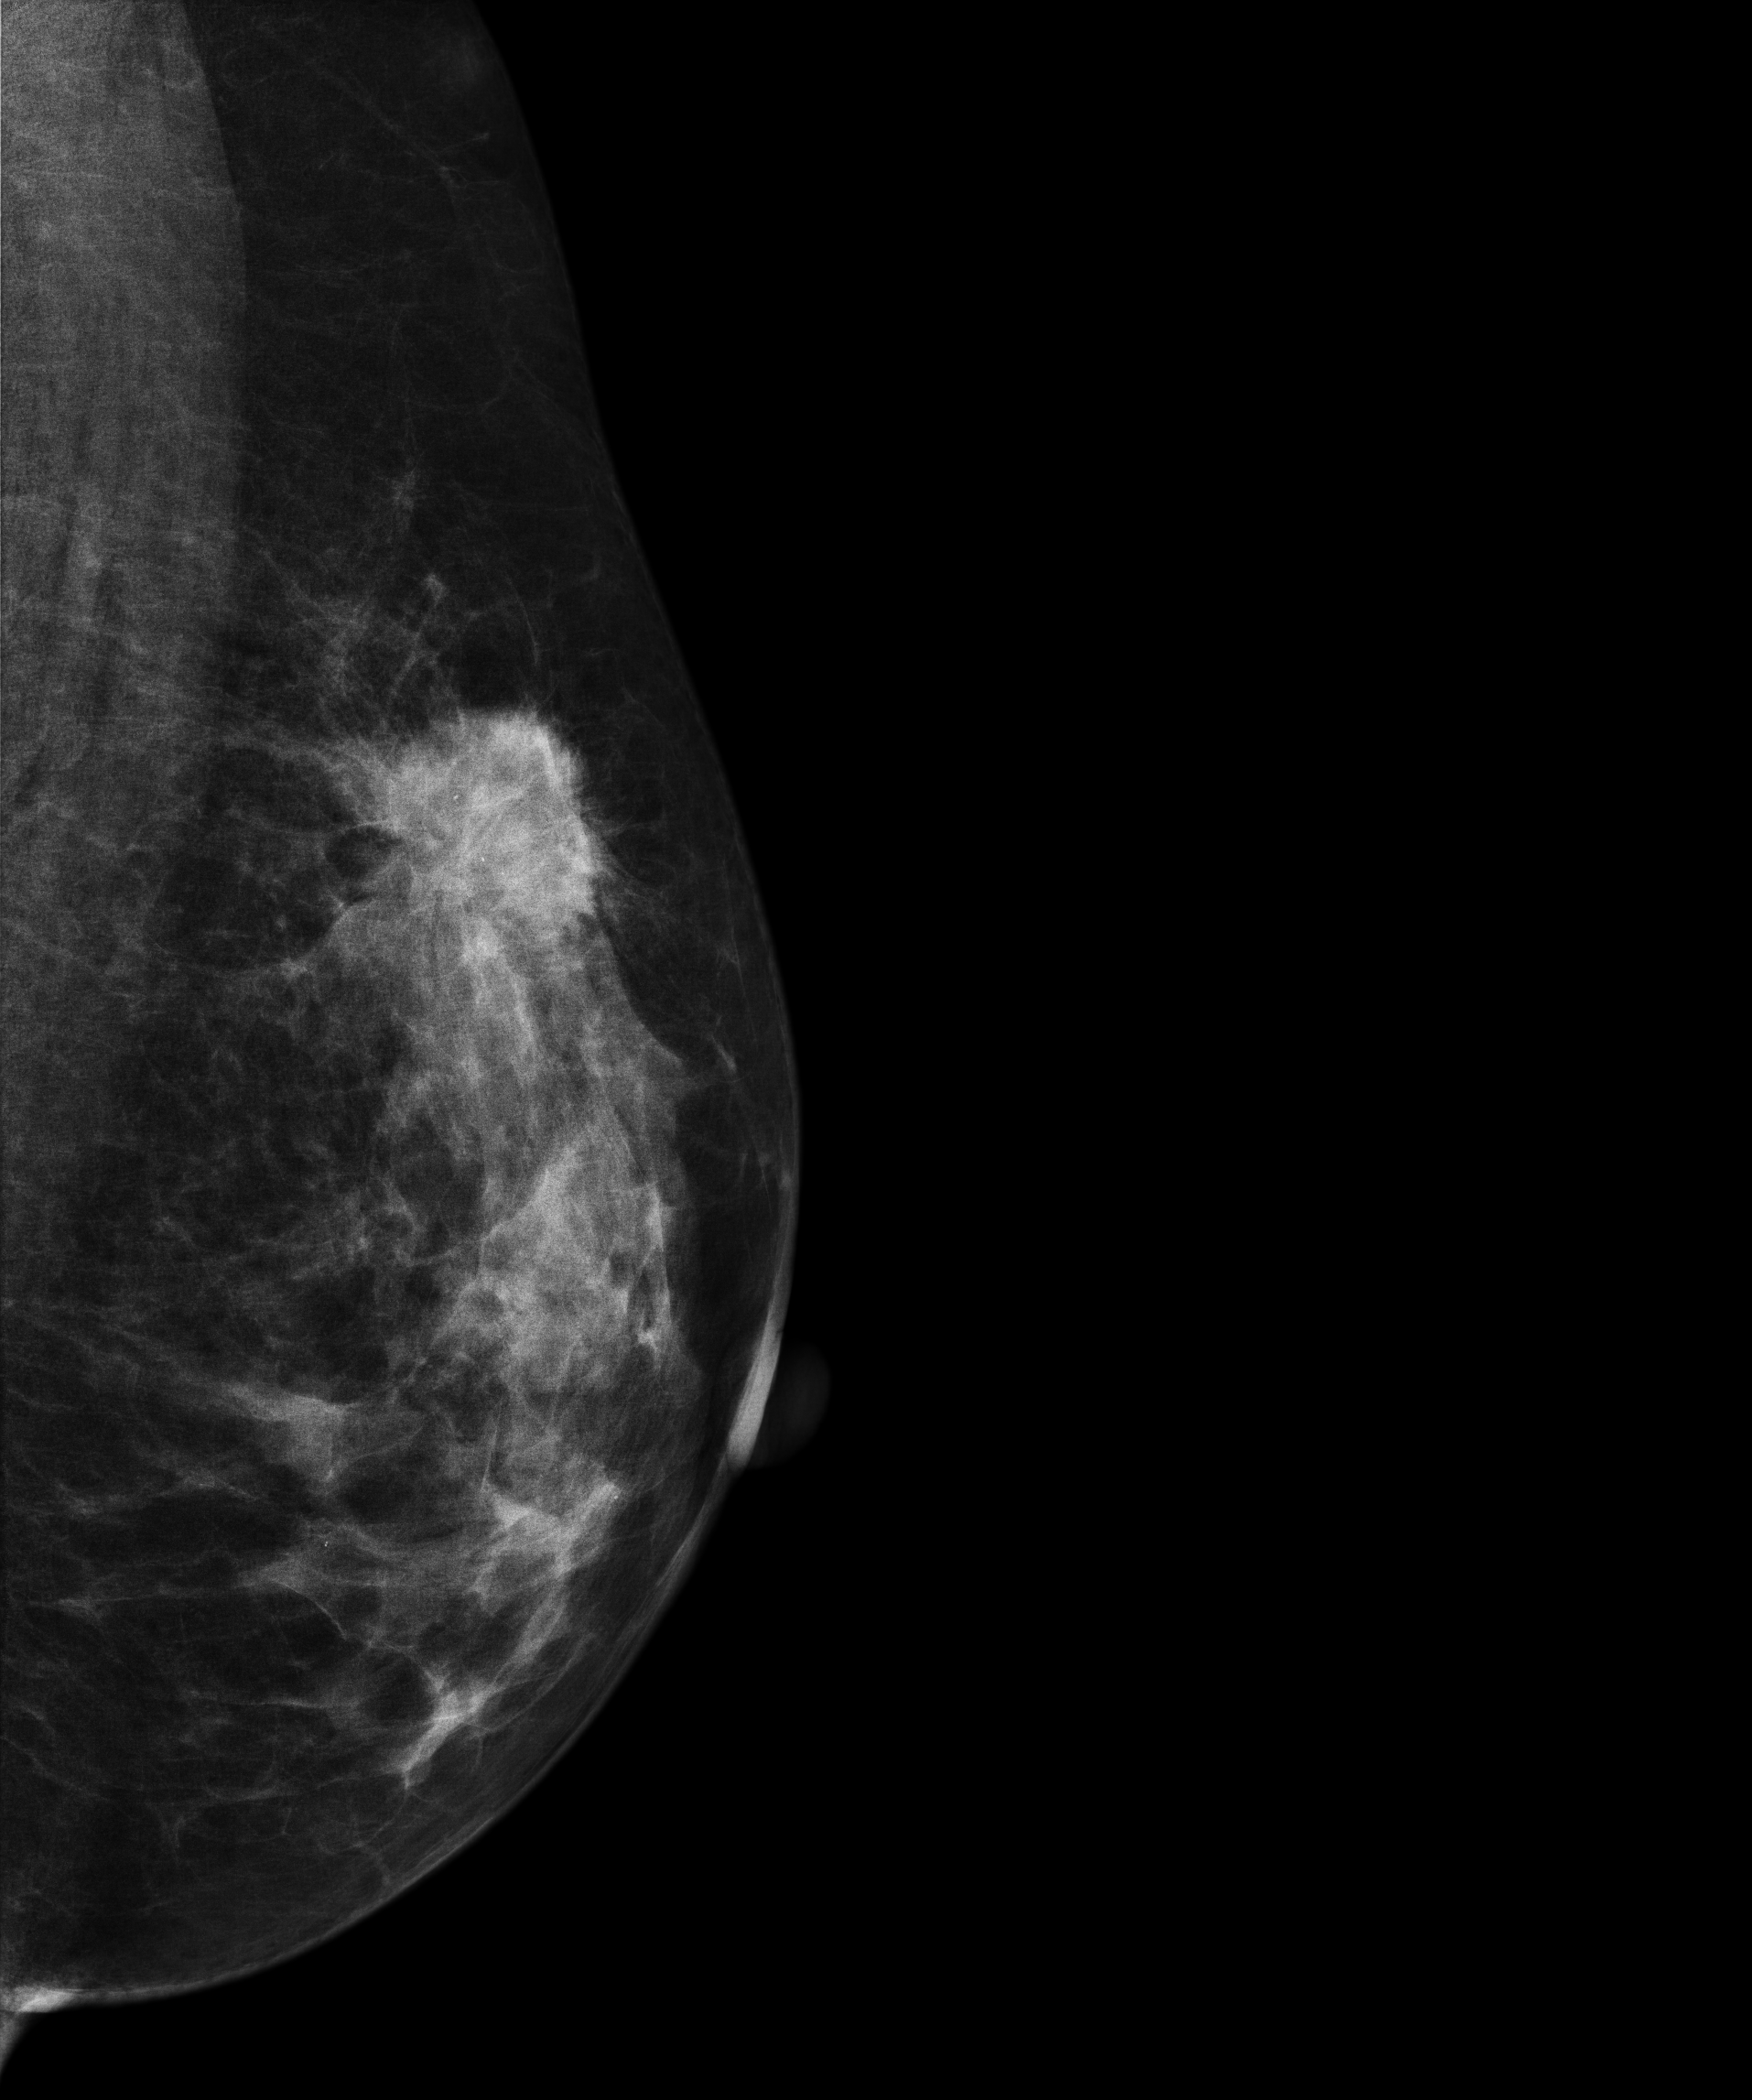
Mammogram — left MLO. 56 y/o patient.
This breast has a mass and calcifications, biopsy-proven malignant. Molecular subtype: luminal B.